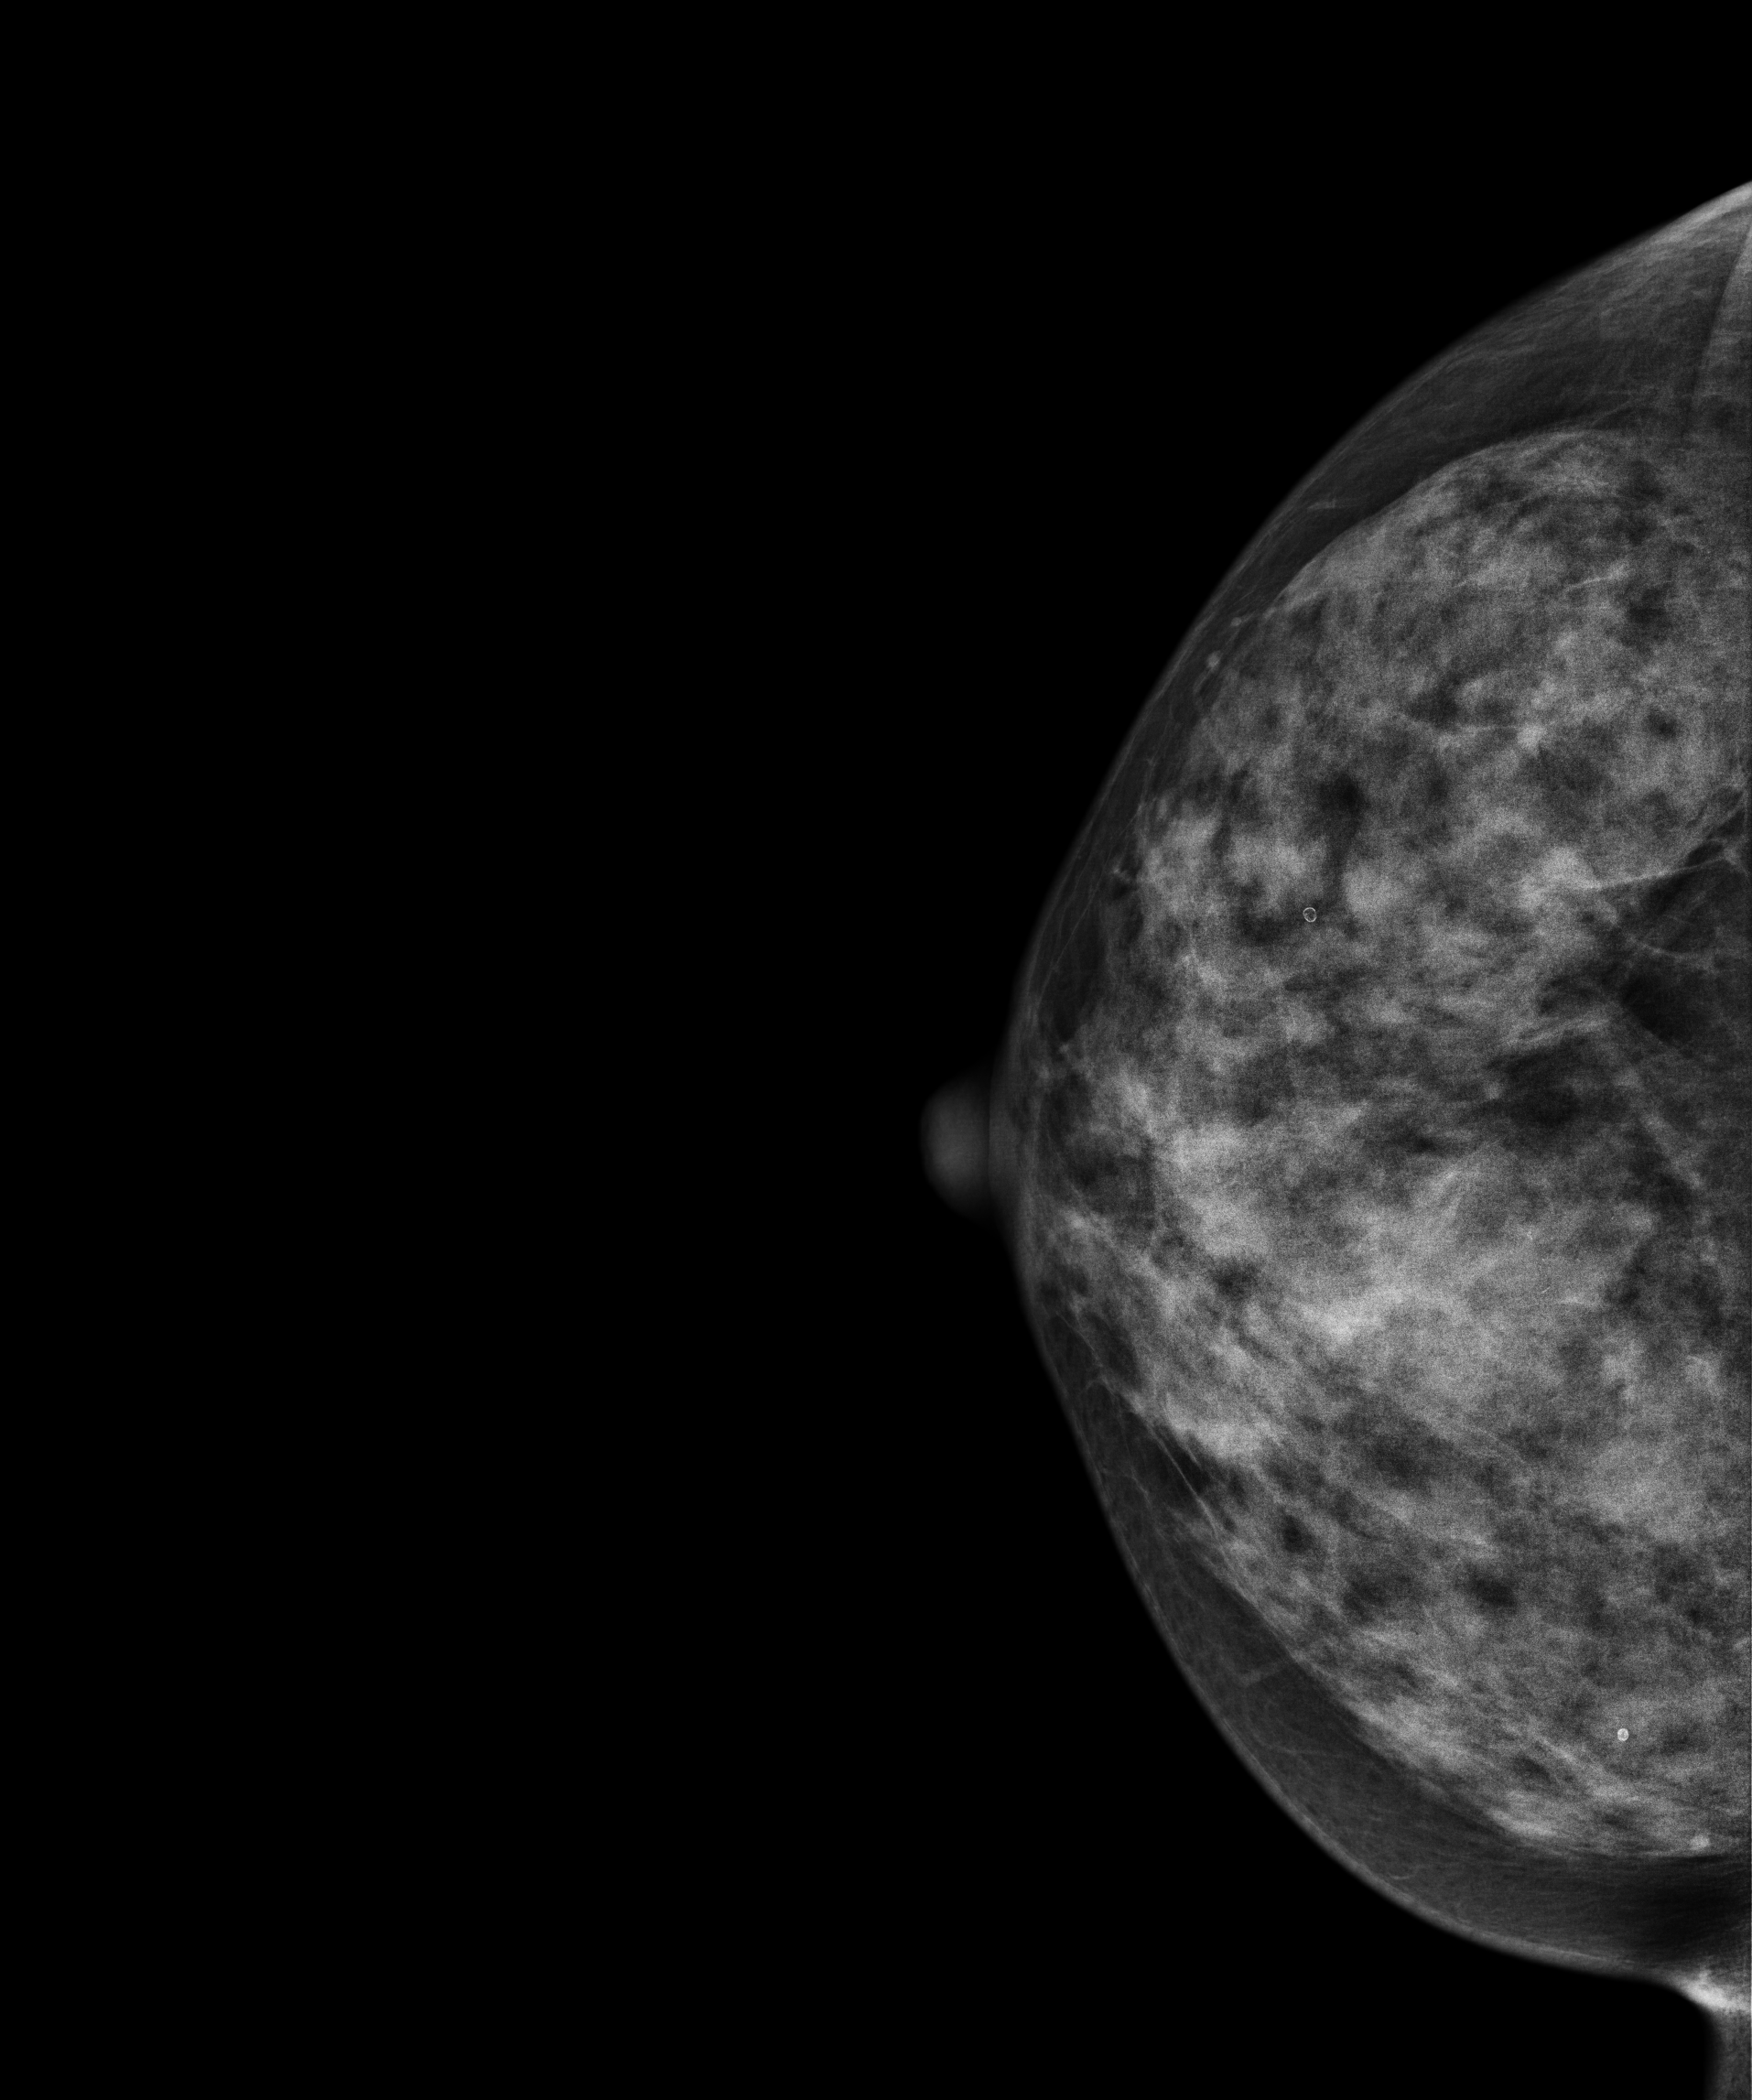
CC mammogram of the right breast. Patient age 53.
This breast has a mass, pathology-confirmed malignant. Molecular subtype: luminal B.